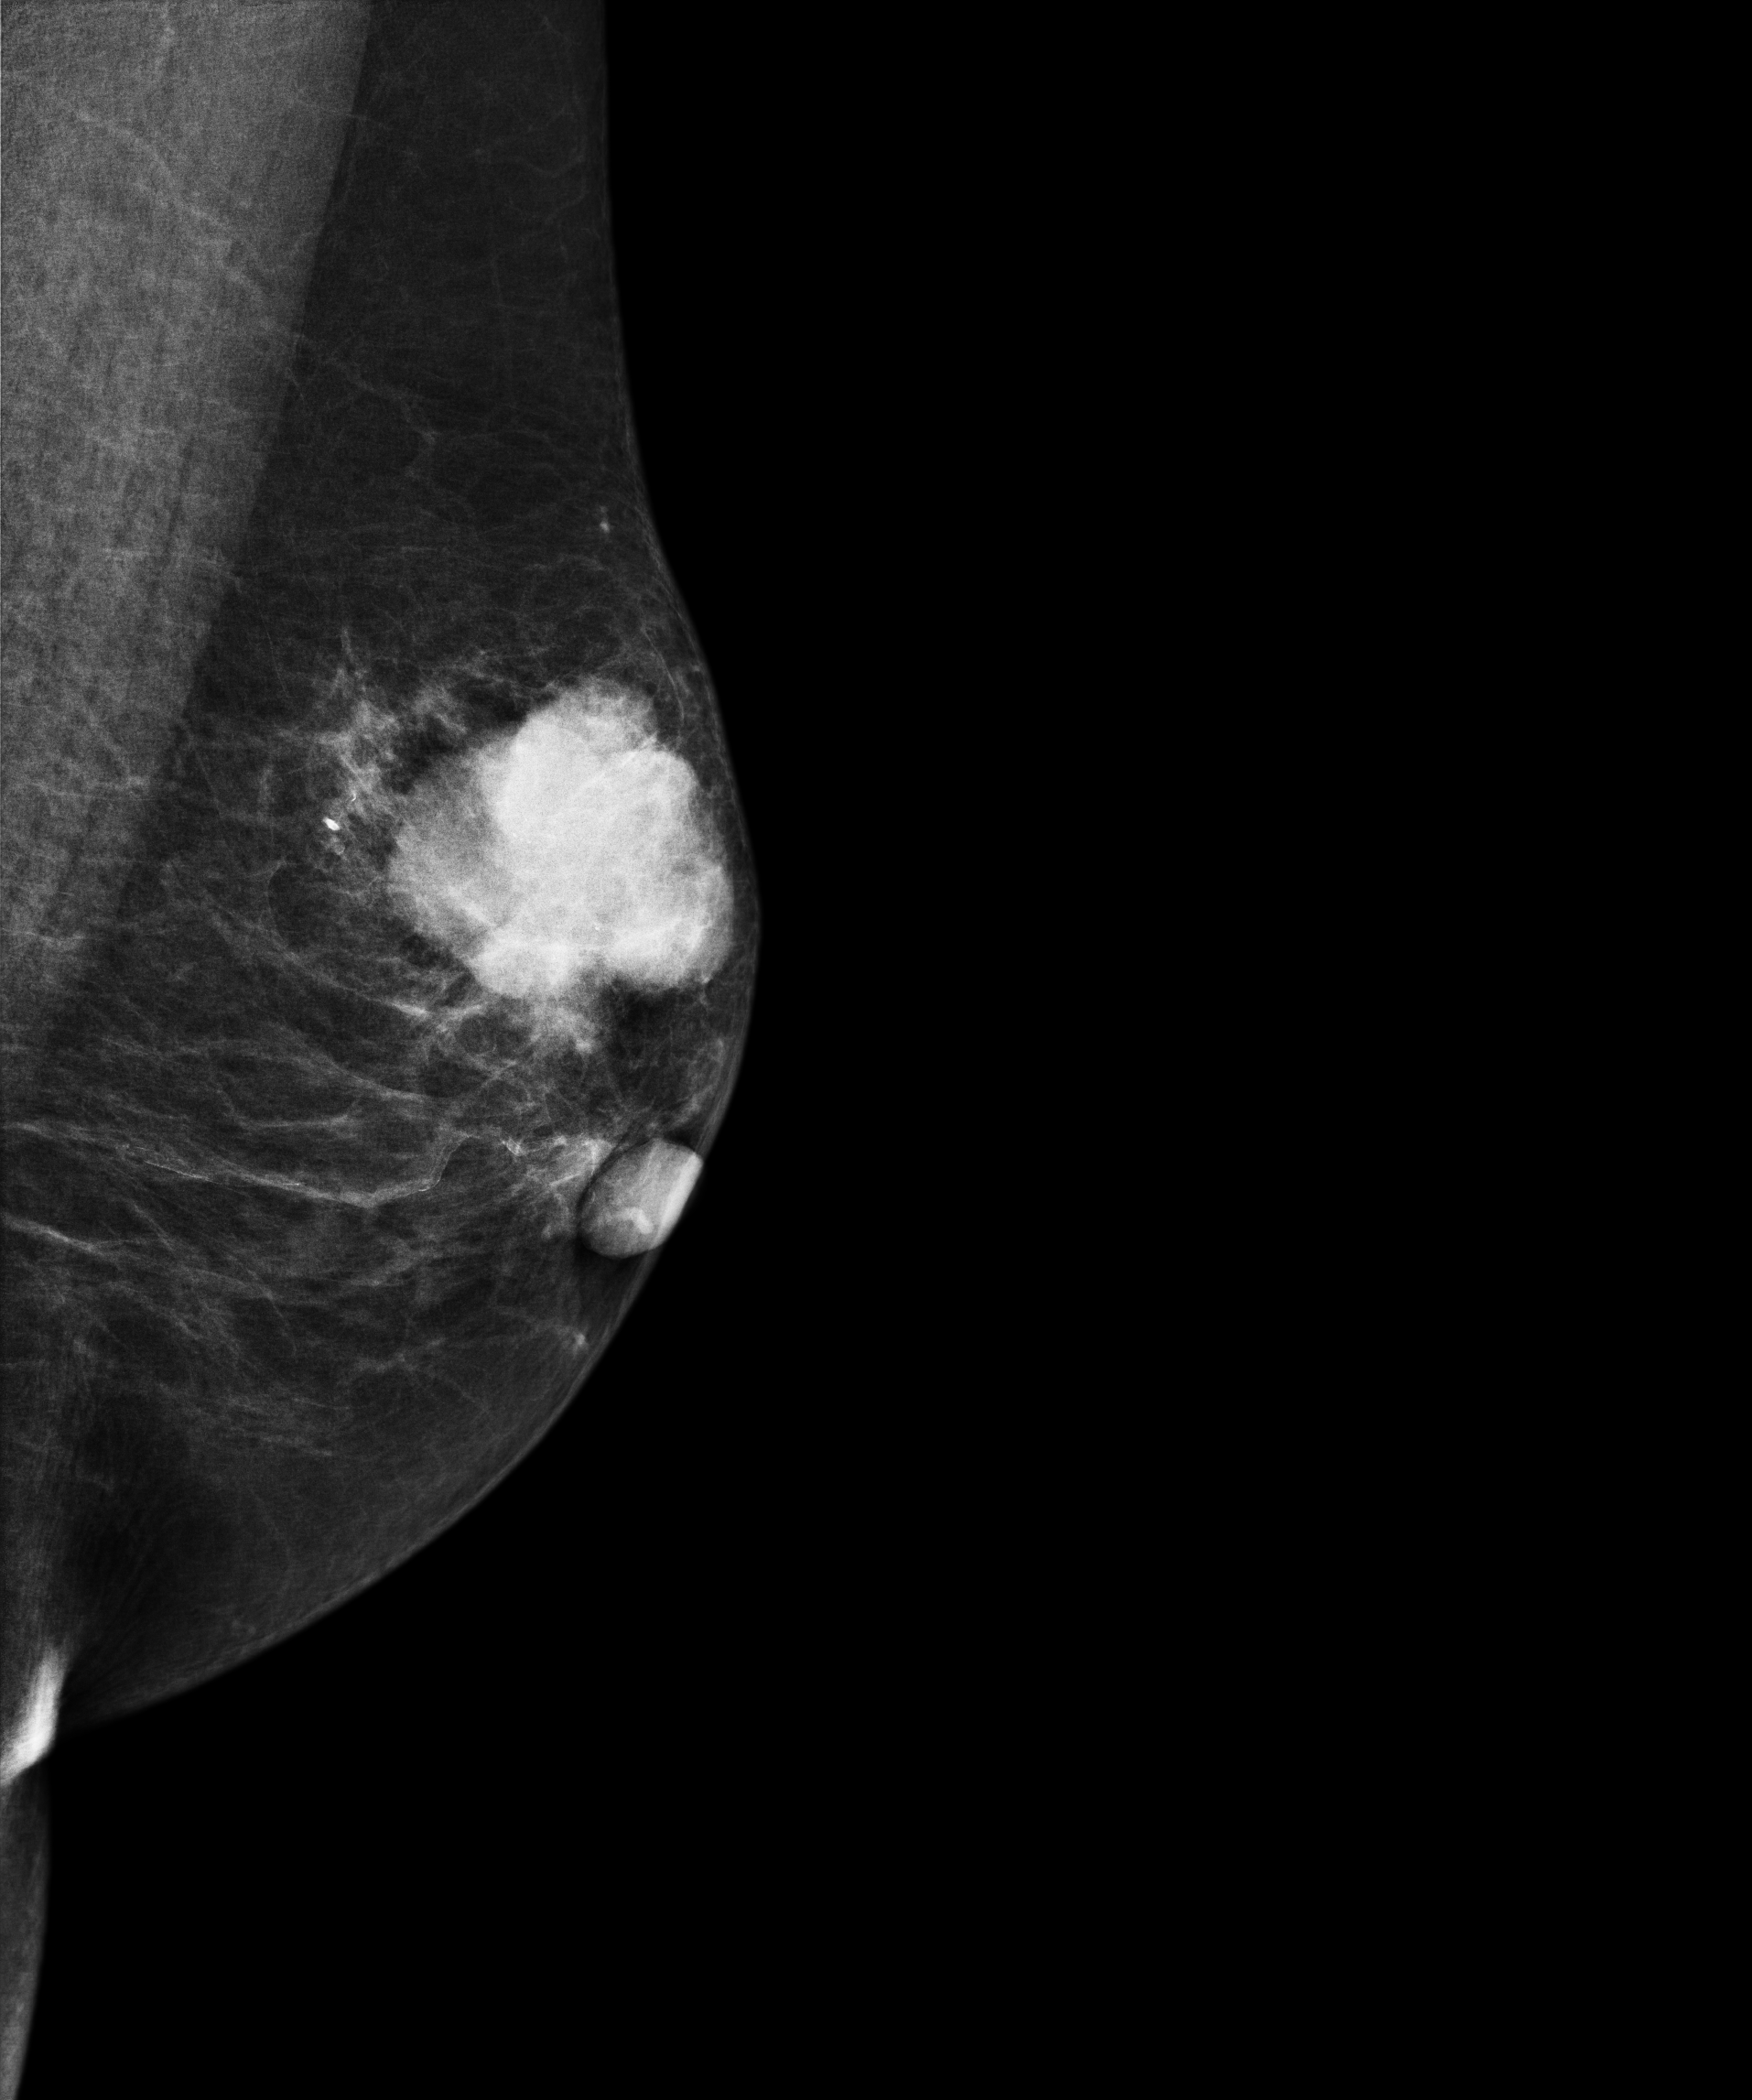
Mammogram, left breast, medio-lateral oblique view. Patient age 70.
This breast has a mass, histologically confirmed malignant.